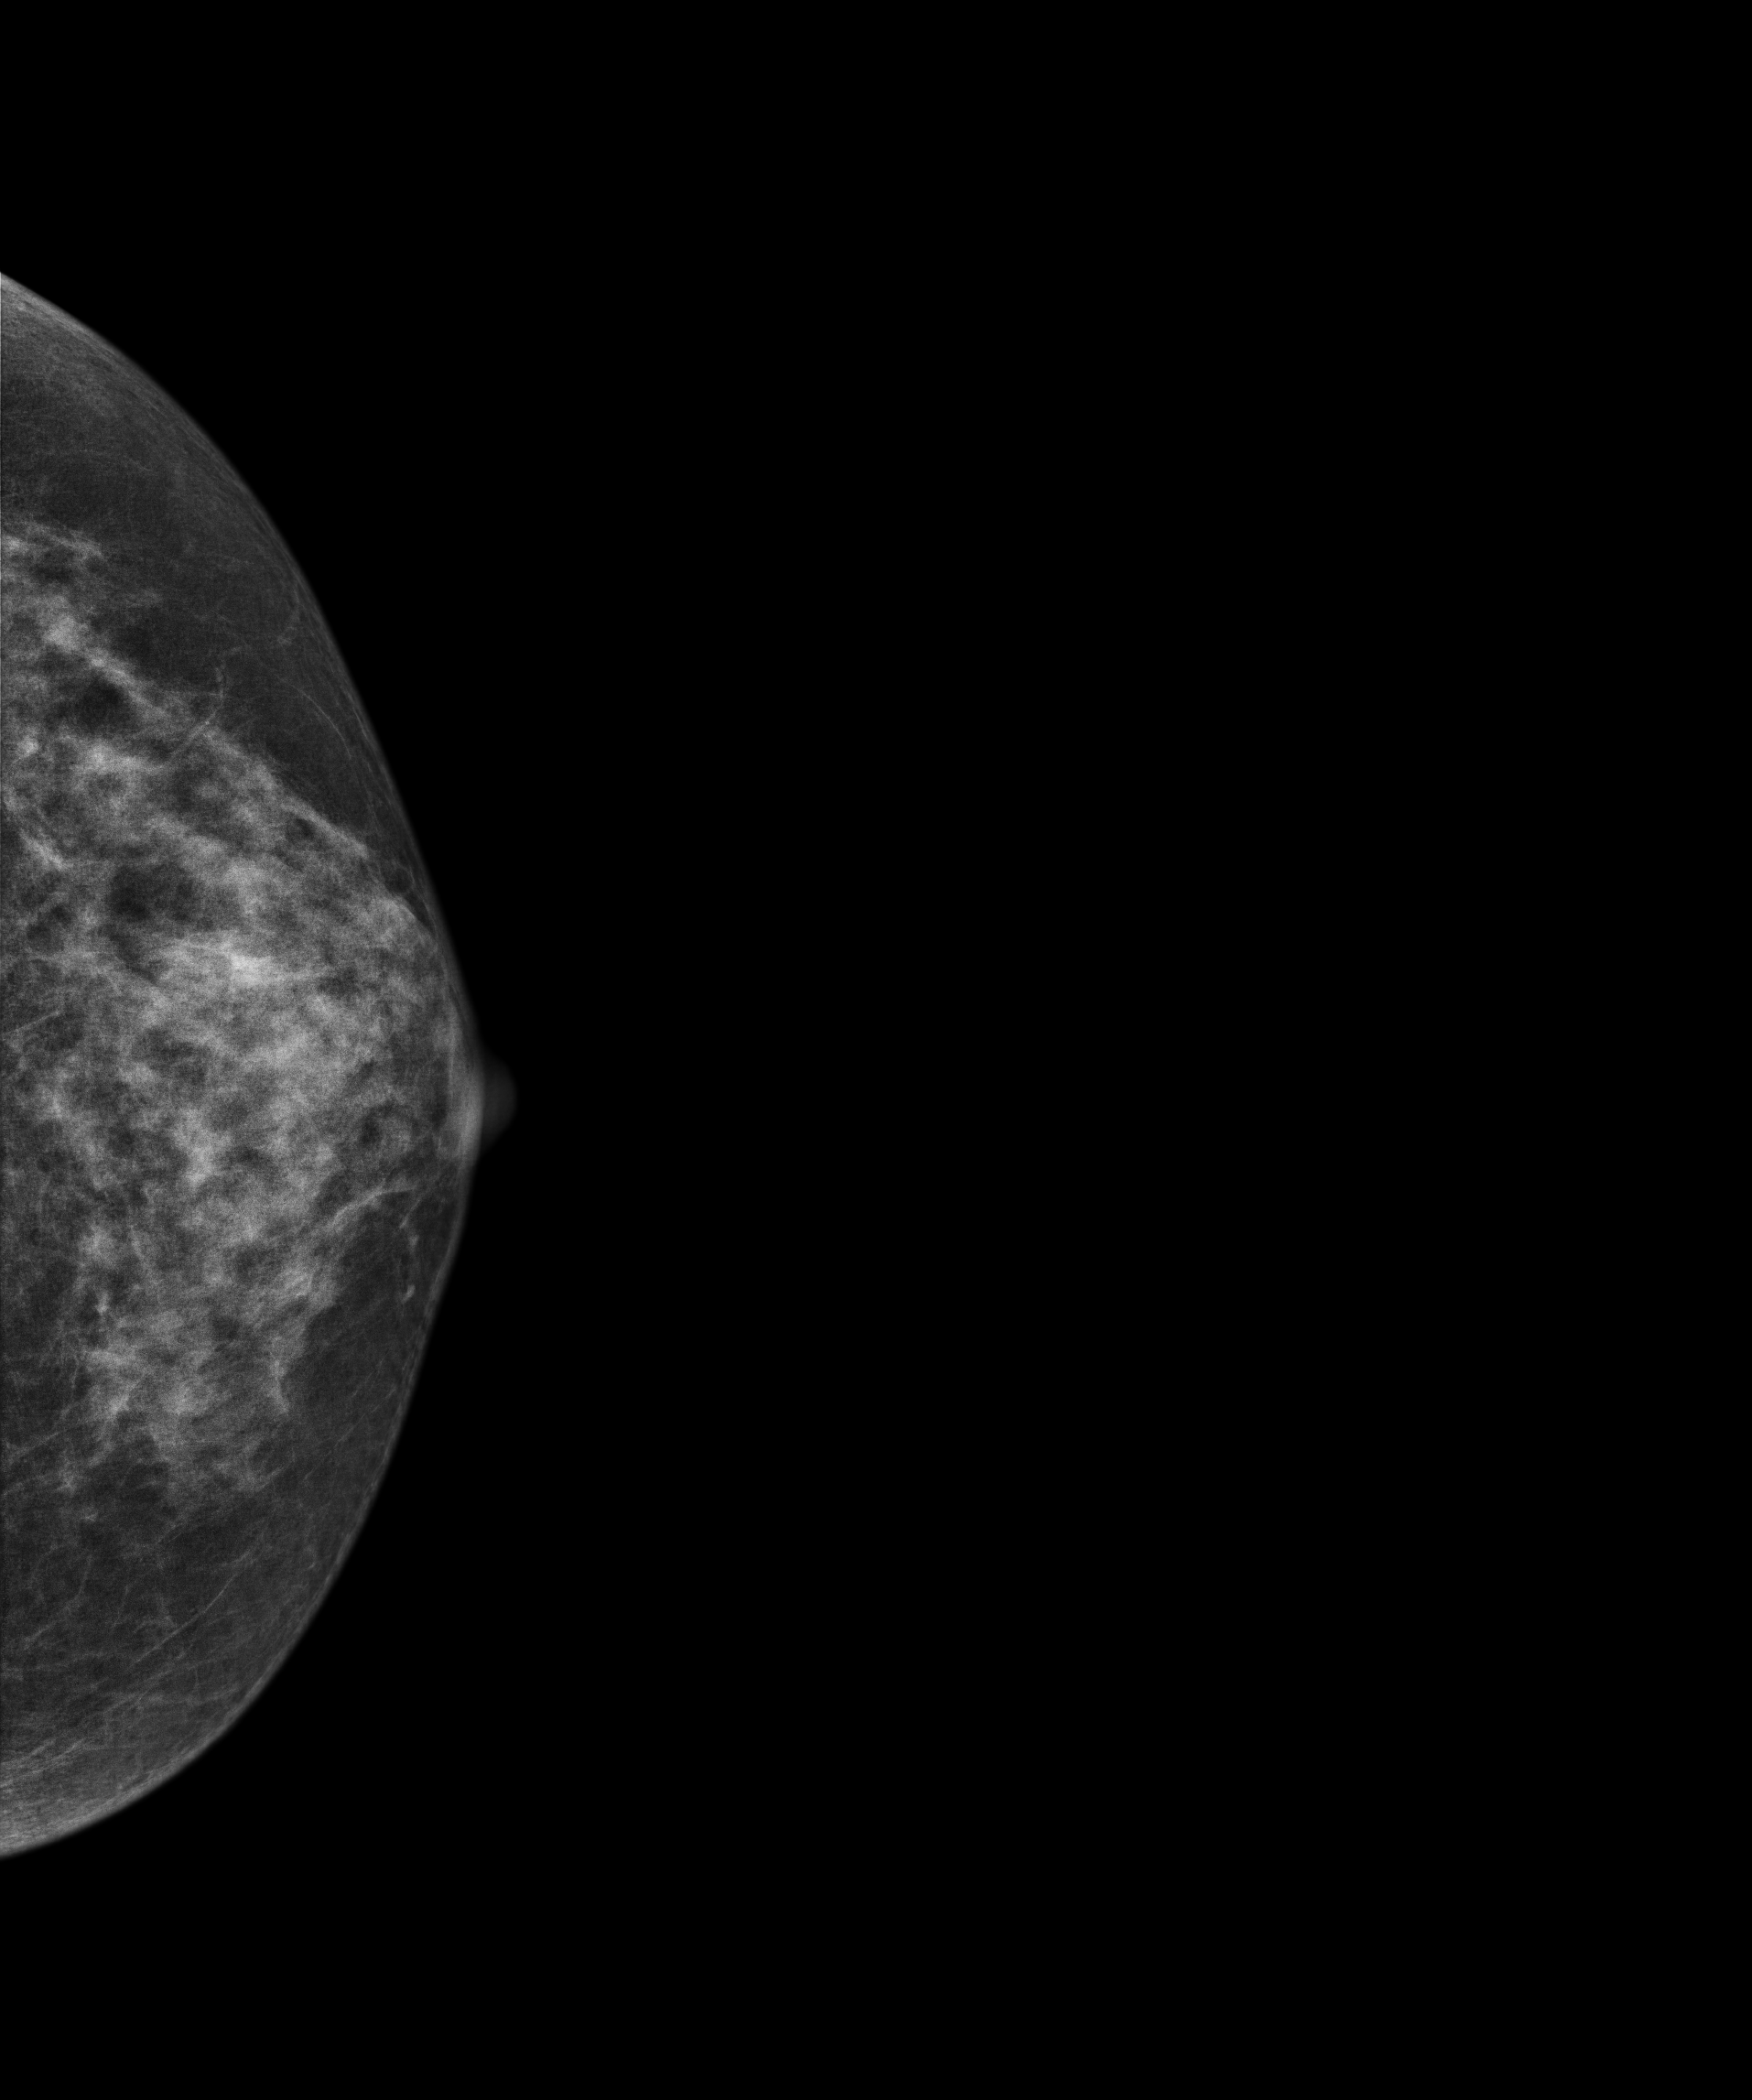
Digital mammography. Left breast, CC projection. 58 y/o patient.
Contralateral breast — no documented abnormality on this side.